Left-breast mammogram, MLO. 62 y/o patient.
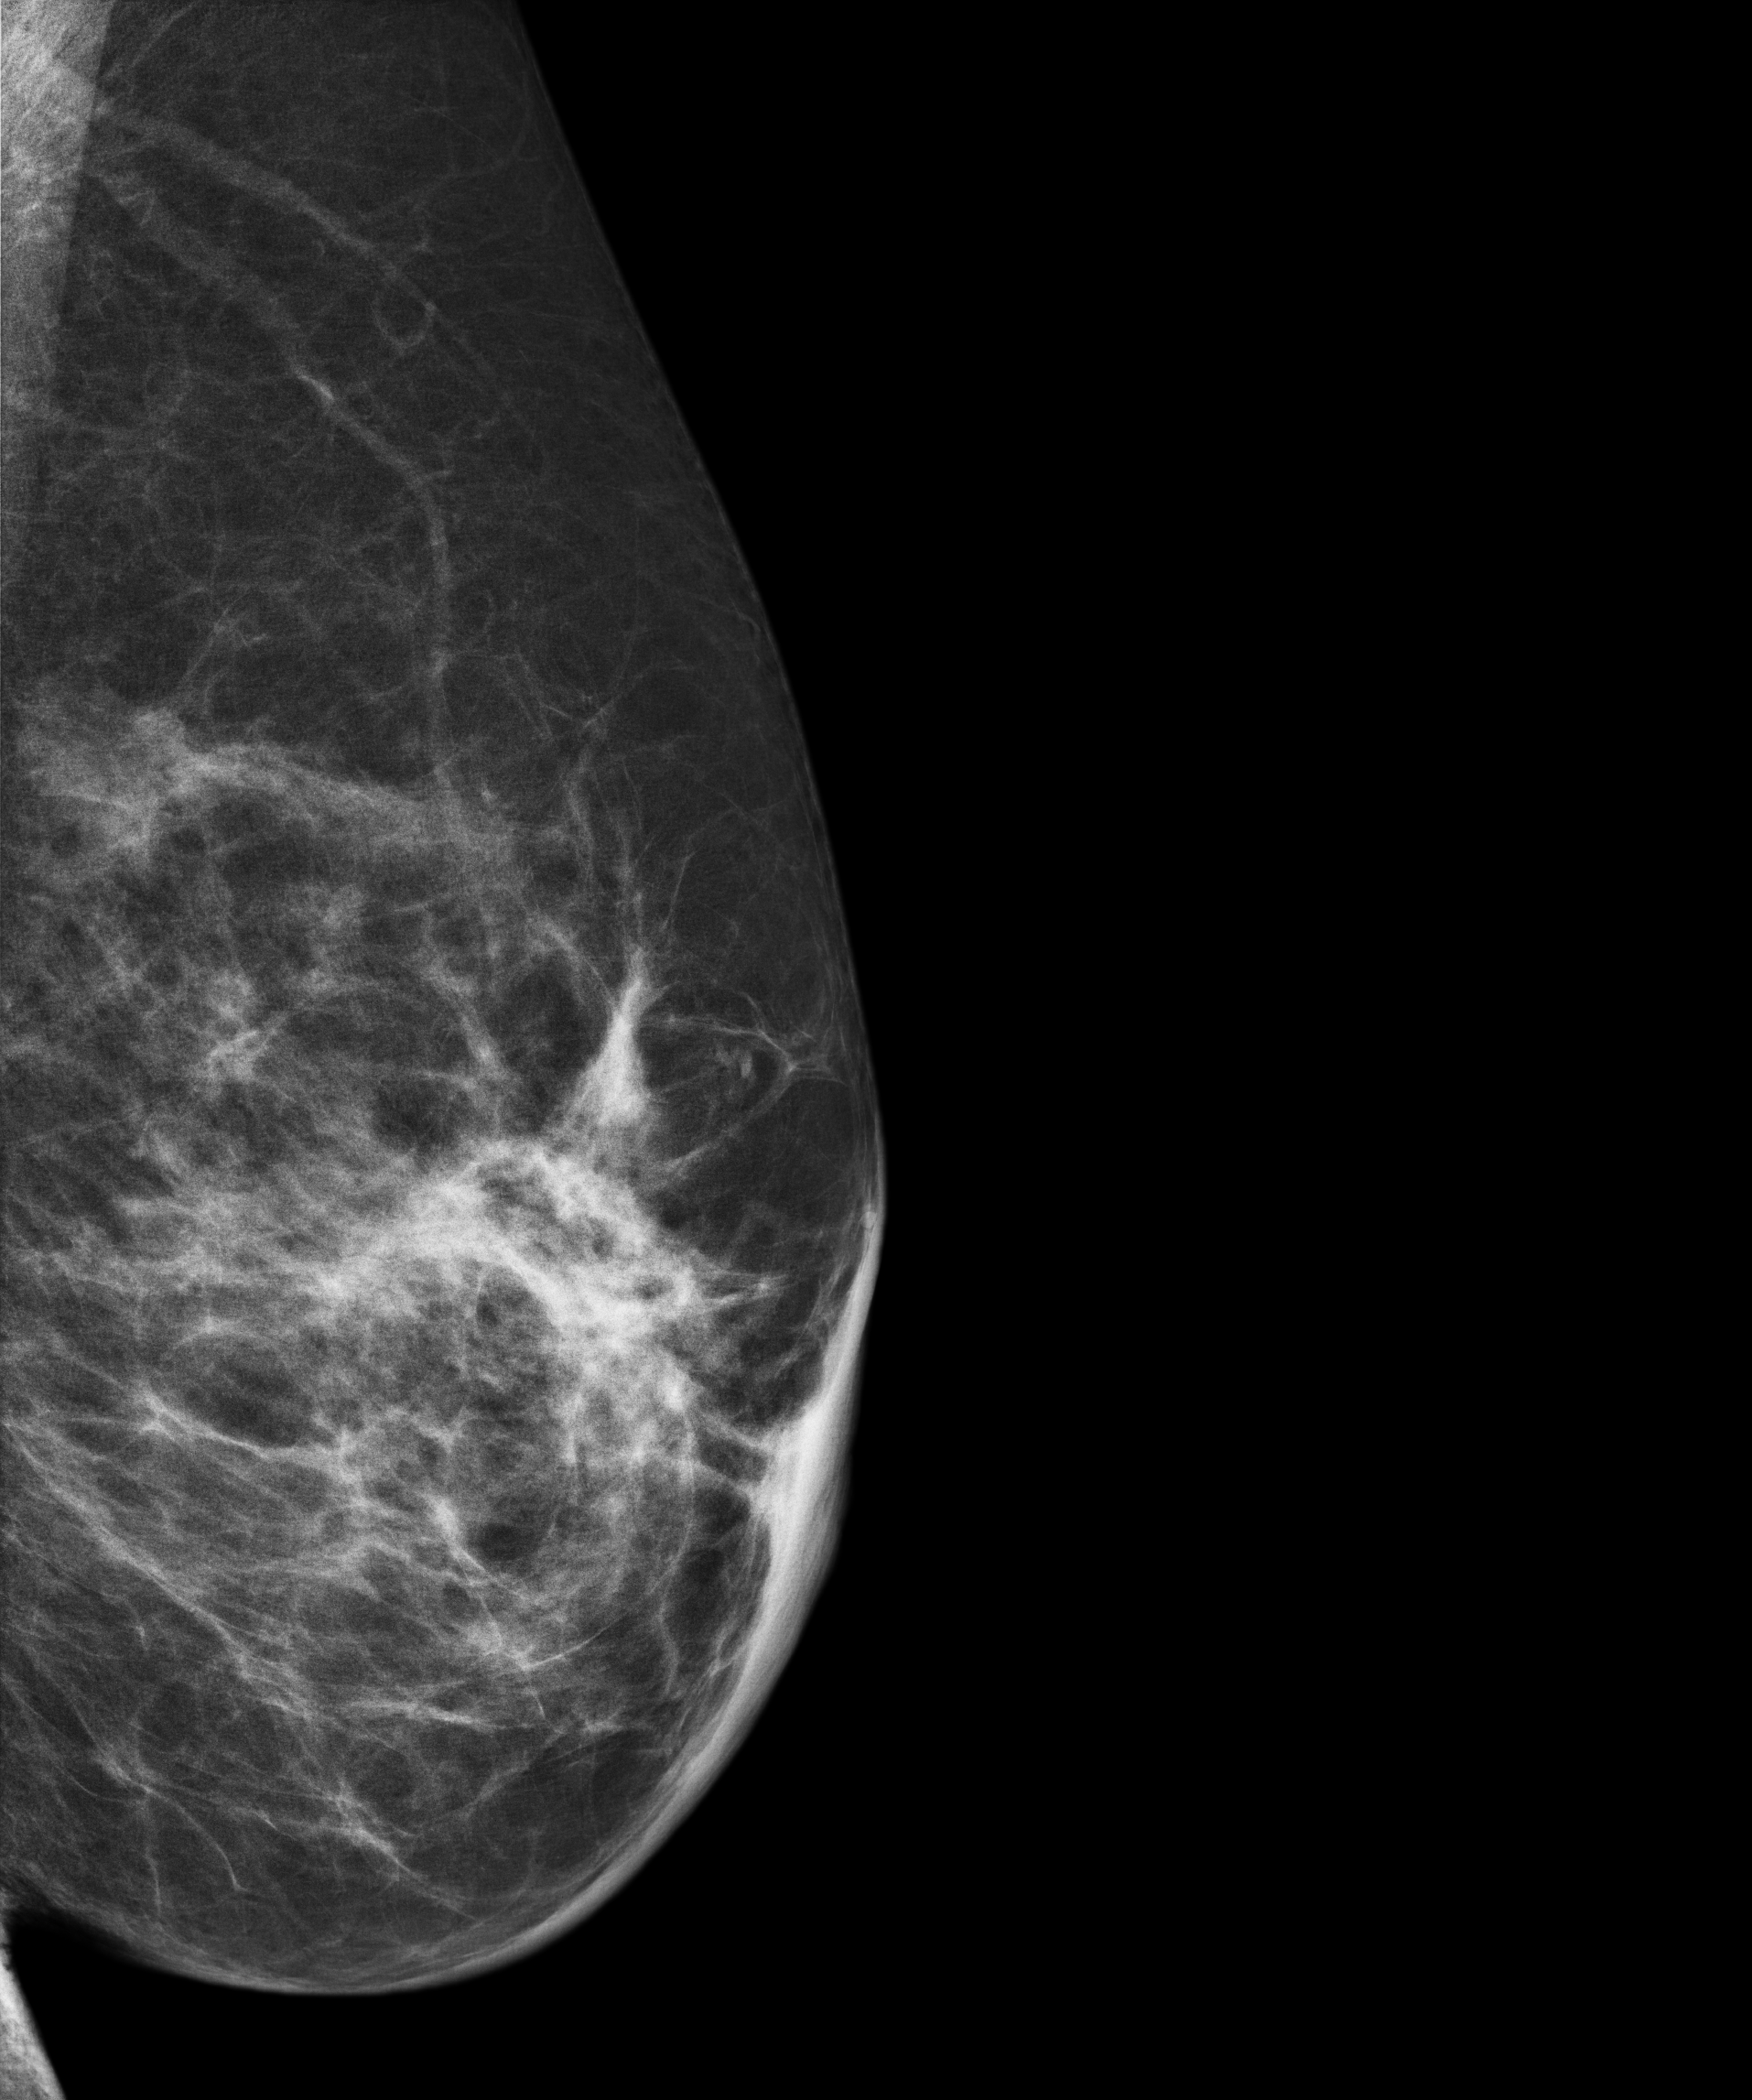
This breast has a mass, pathology-confirmed malignant.